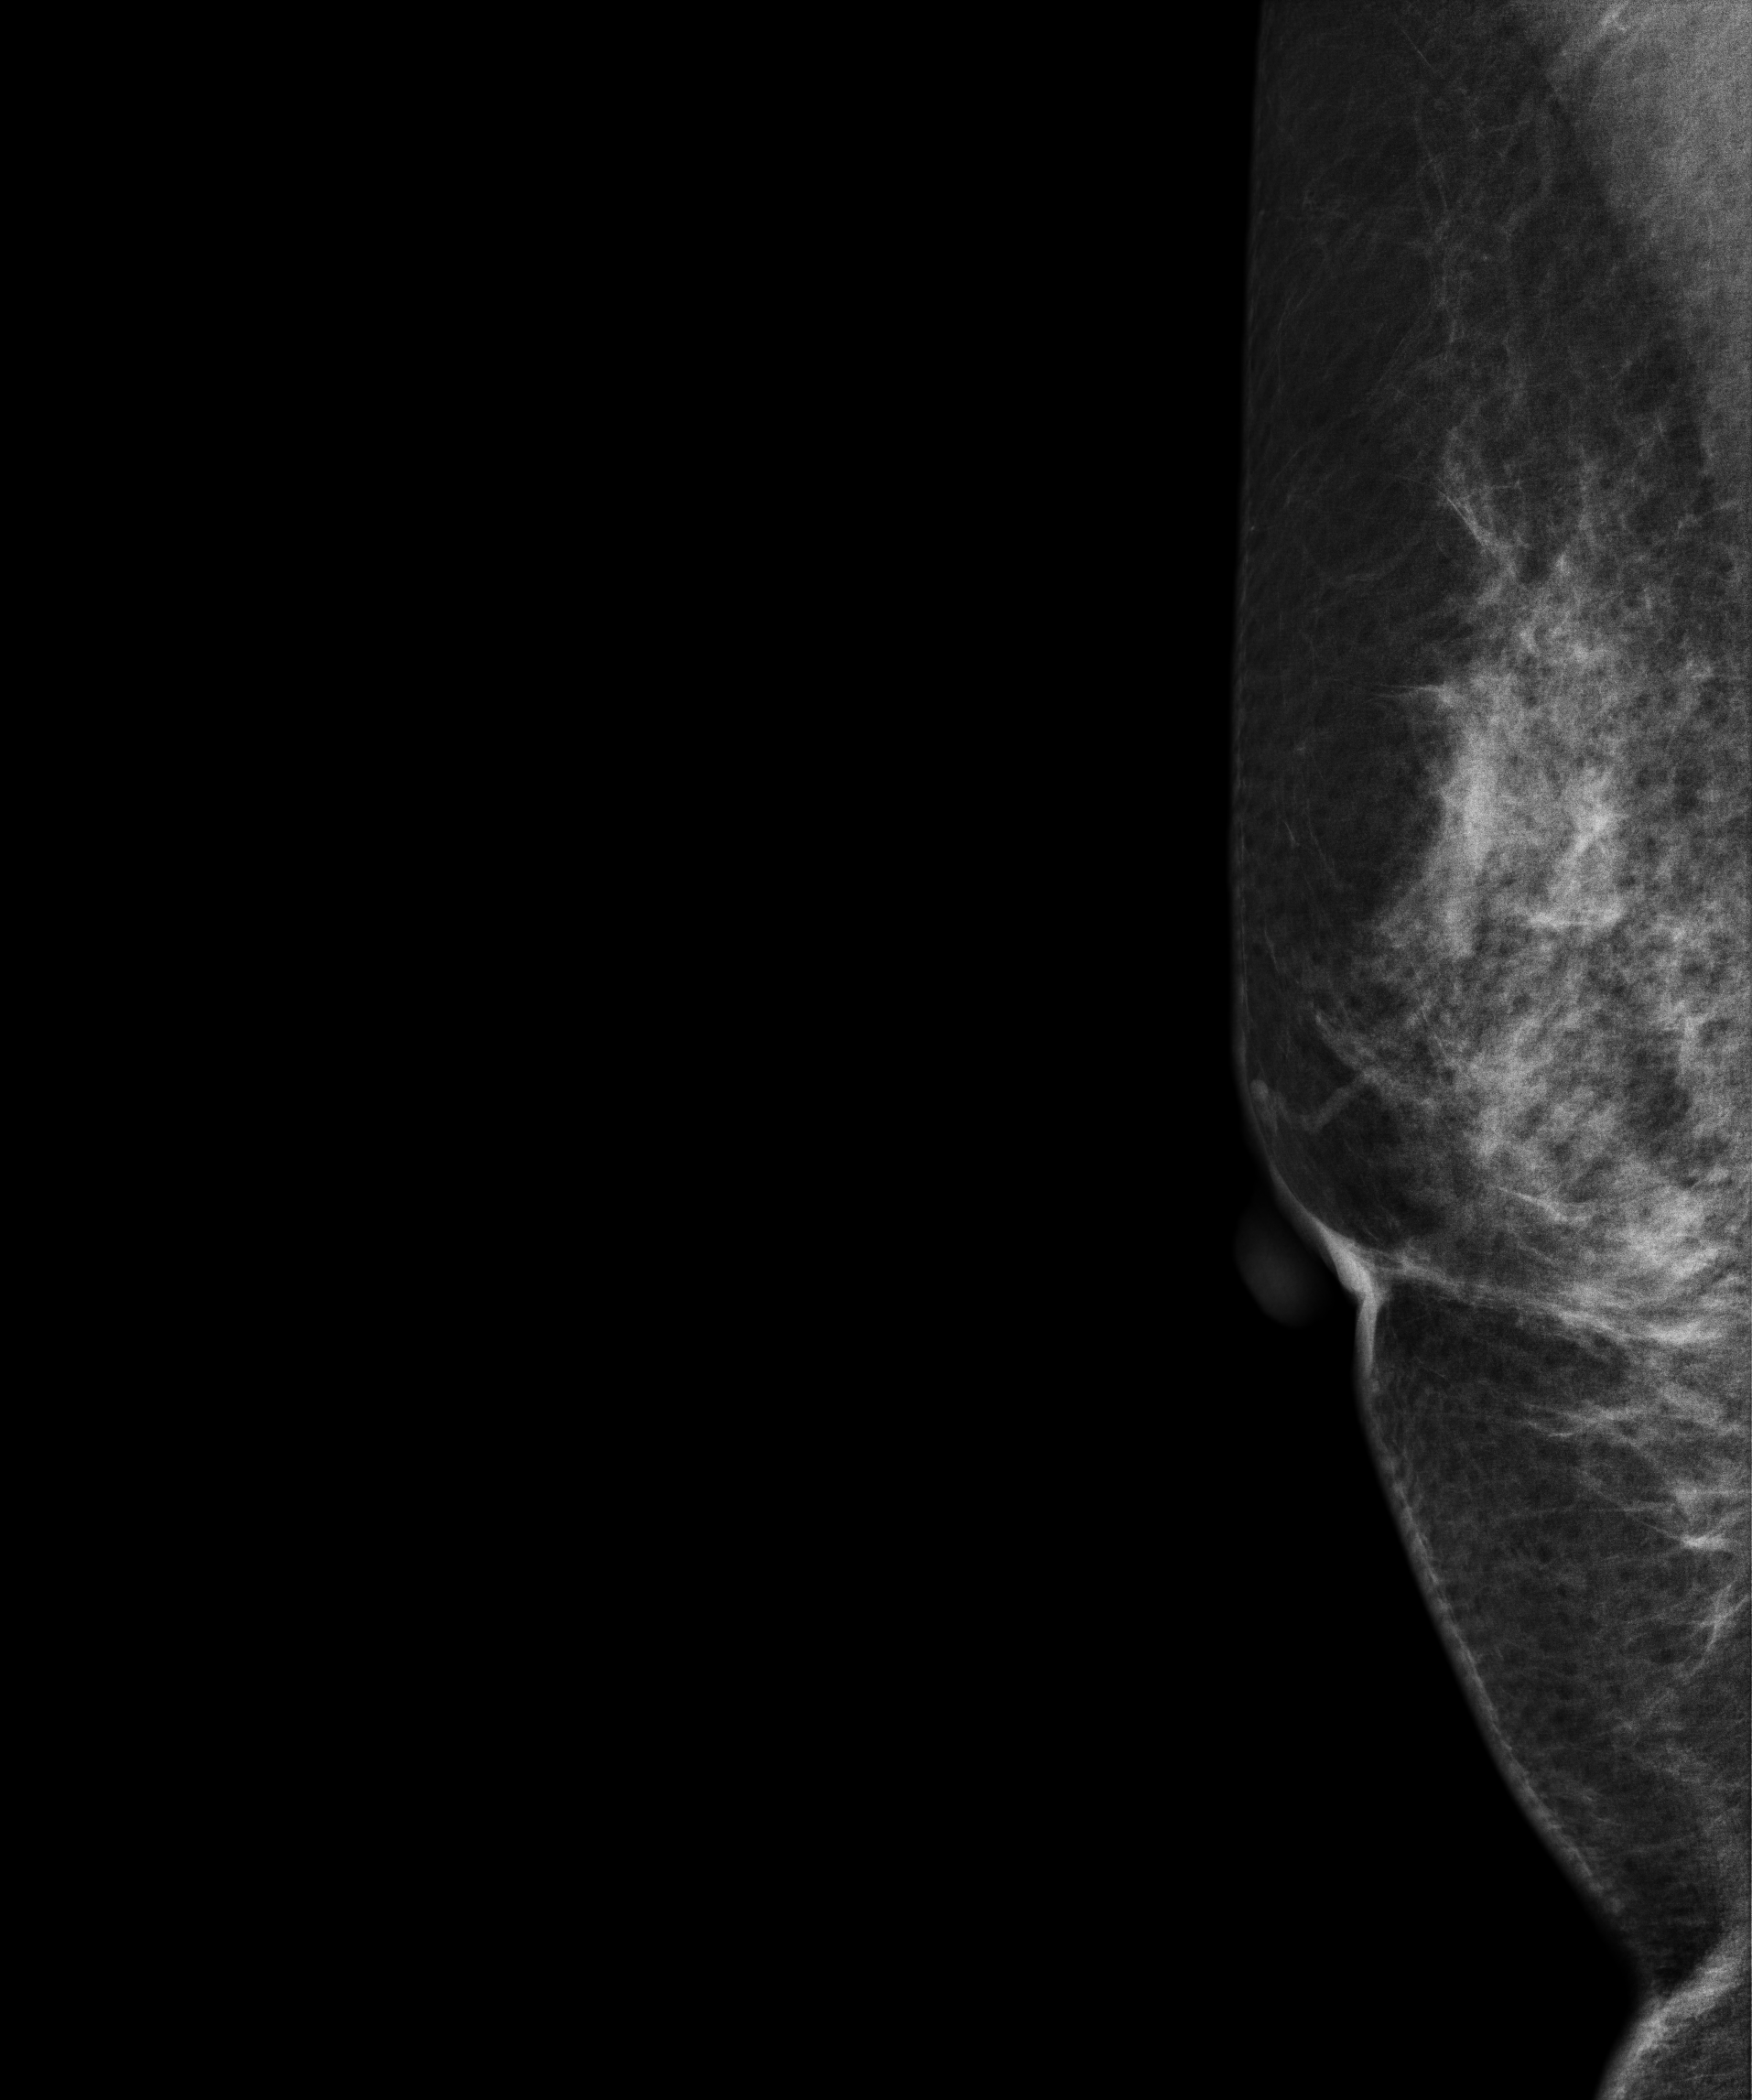
Mammogram, right breast, medio-lateral oblique view. Patient age 48.
Contralateral breast — no documented abnormality on this side.